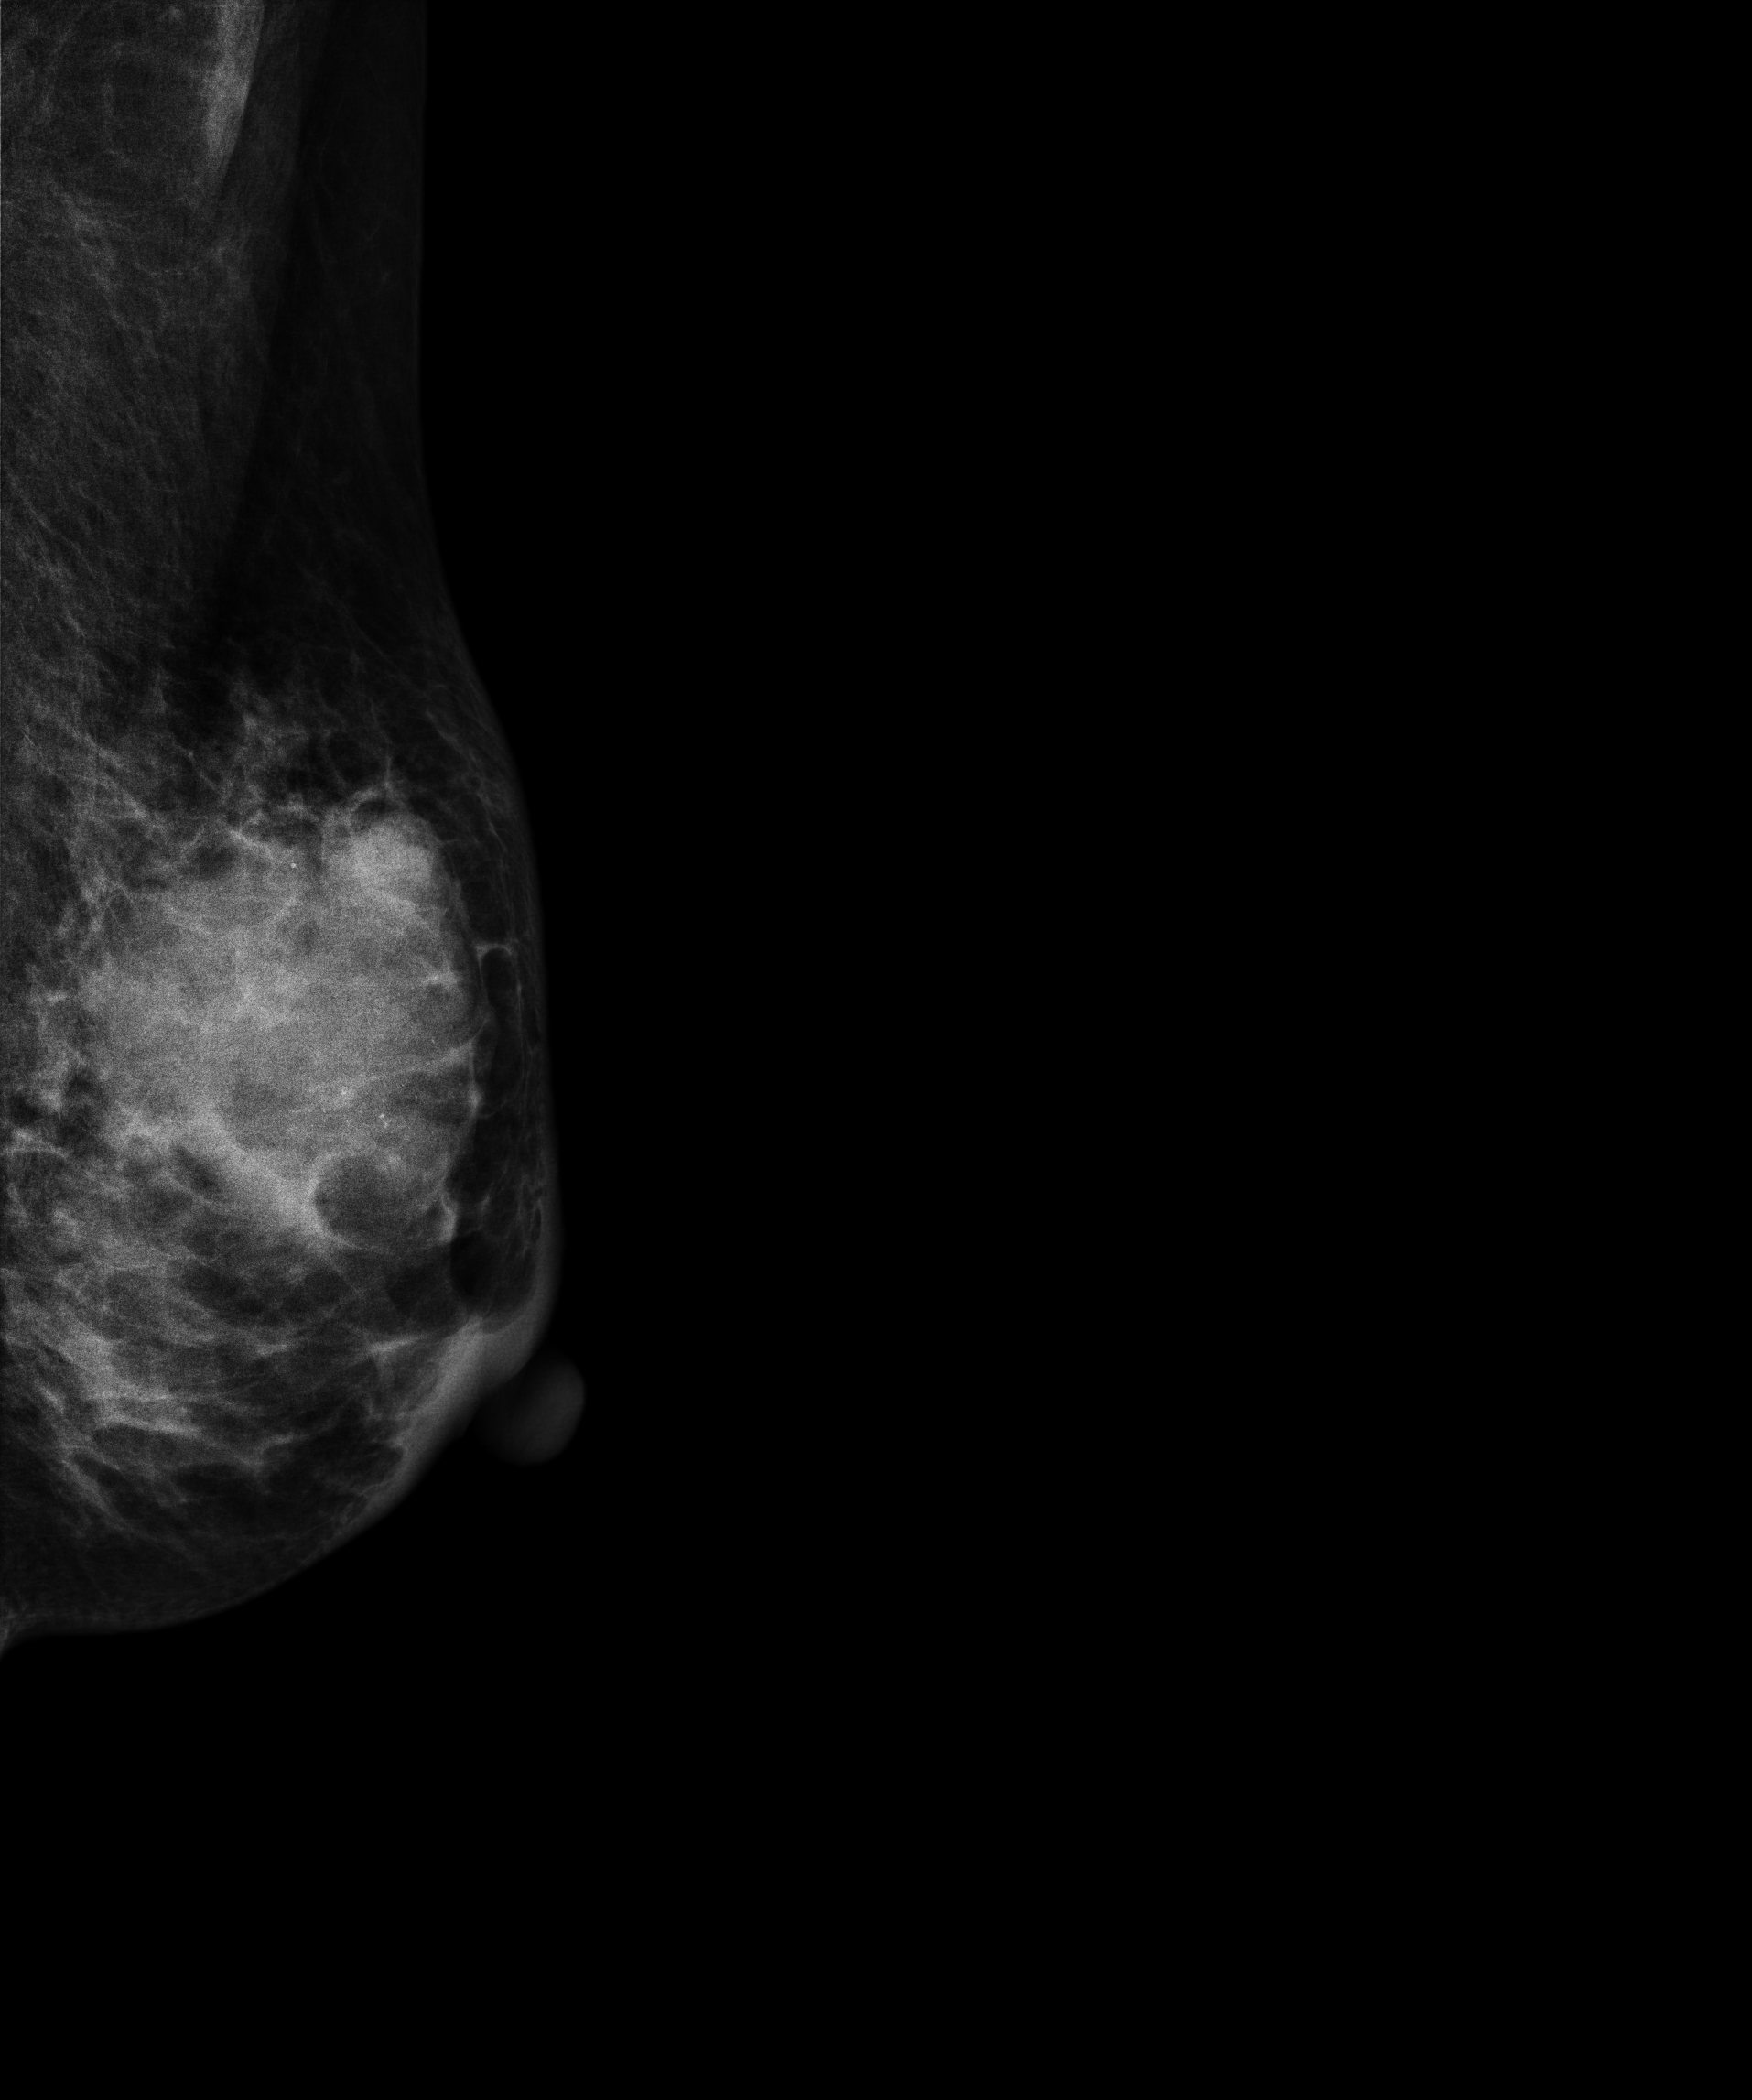
Digital mammography. Left breast, medio-lateral oblique projection. Patient age 49.
This breast has a mass and calcifications, pathology-confirmed malignant. Molecular subtype: triple-negative.